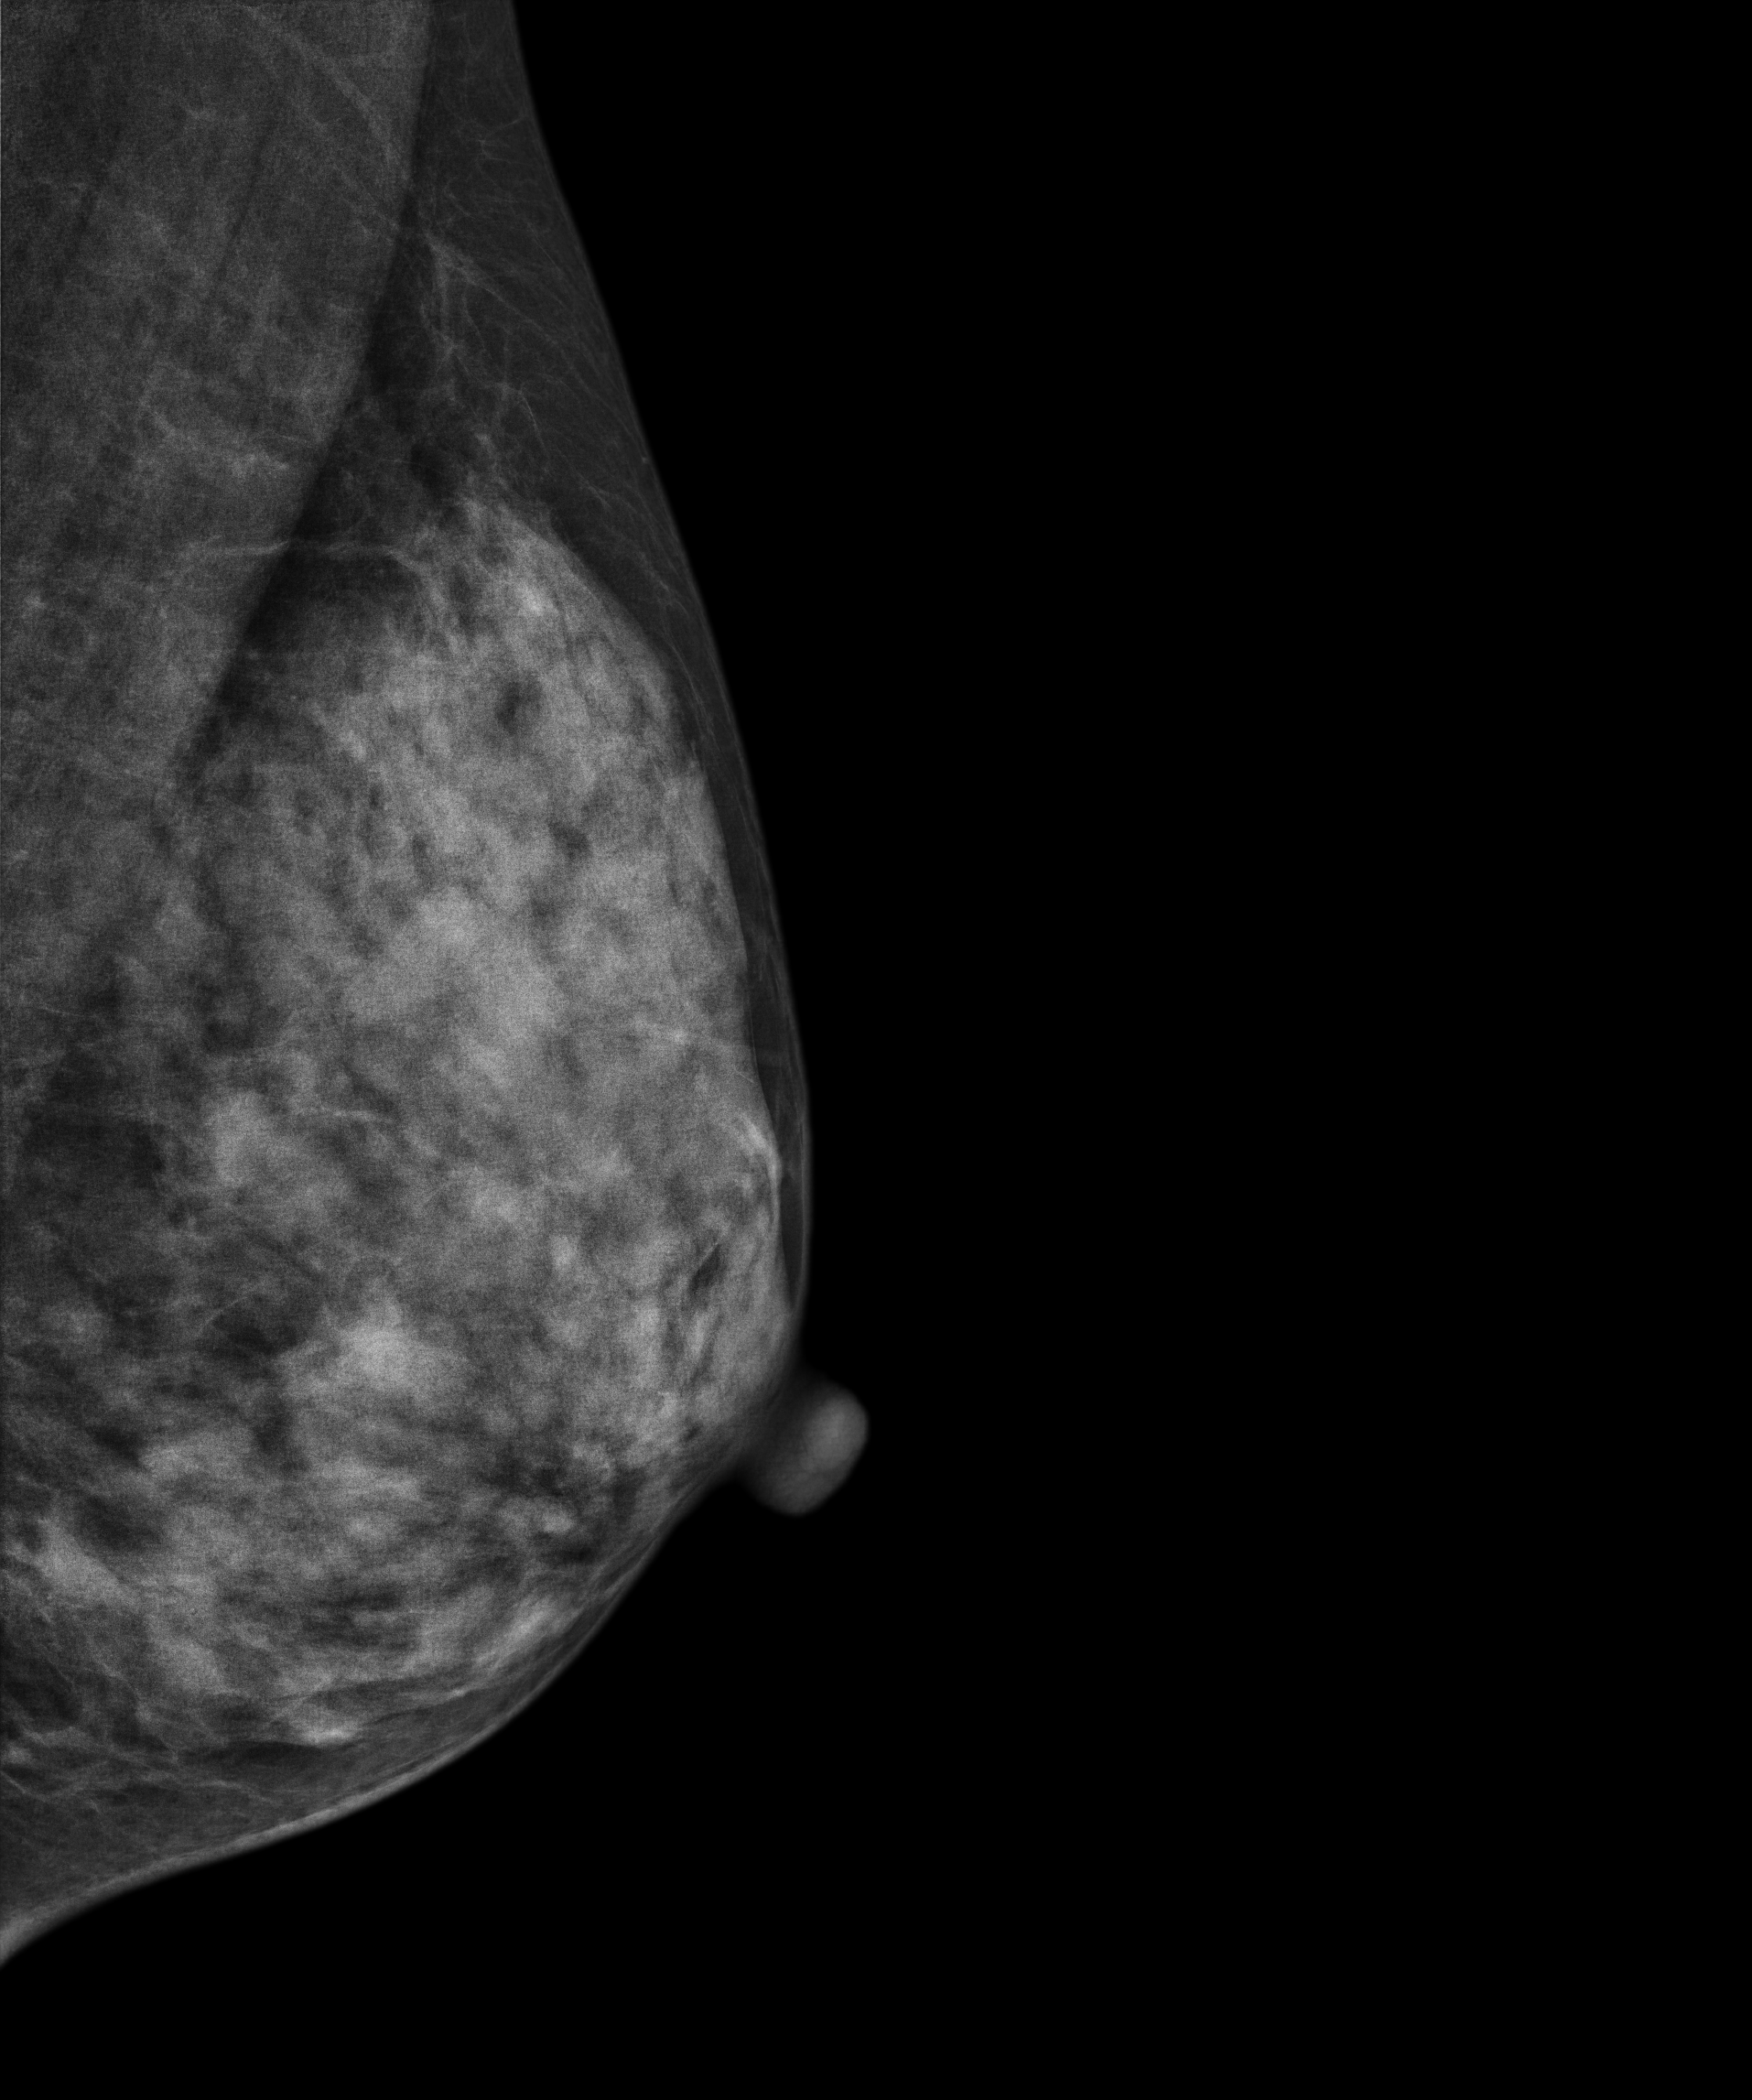
Mammogram, left breast, medio-lateral oblique view. 36-year-old patient.
Contralateral breast — no documented abnormality on this side.